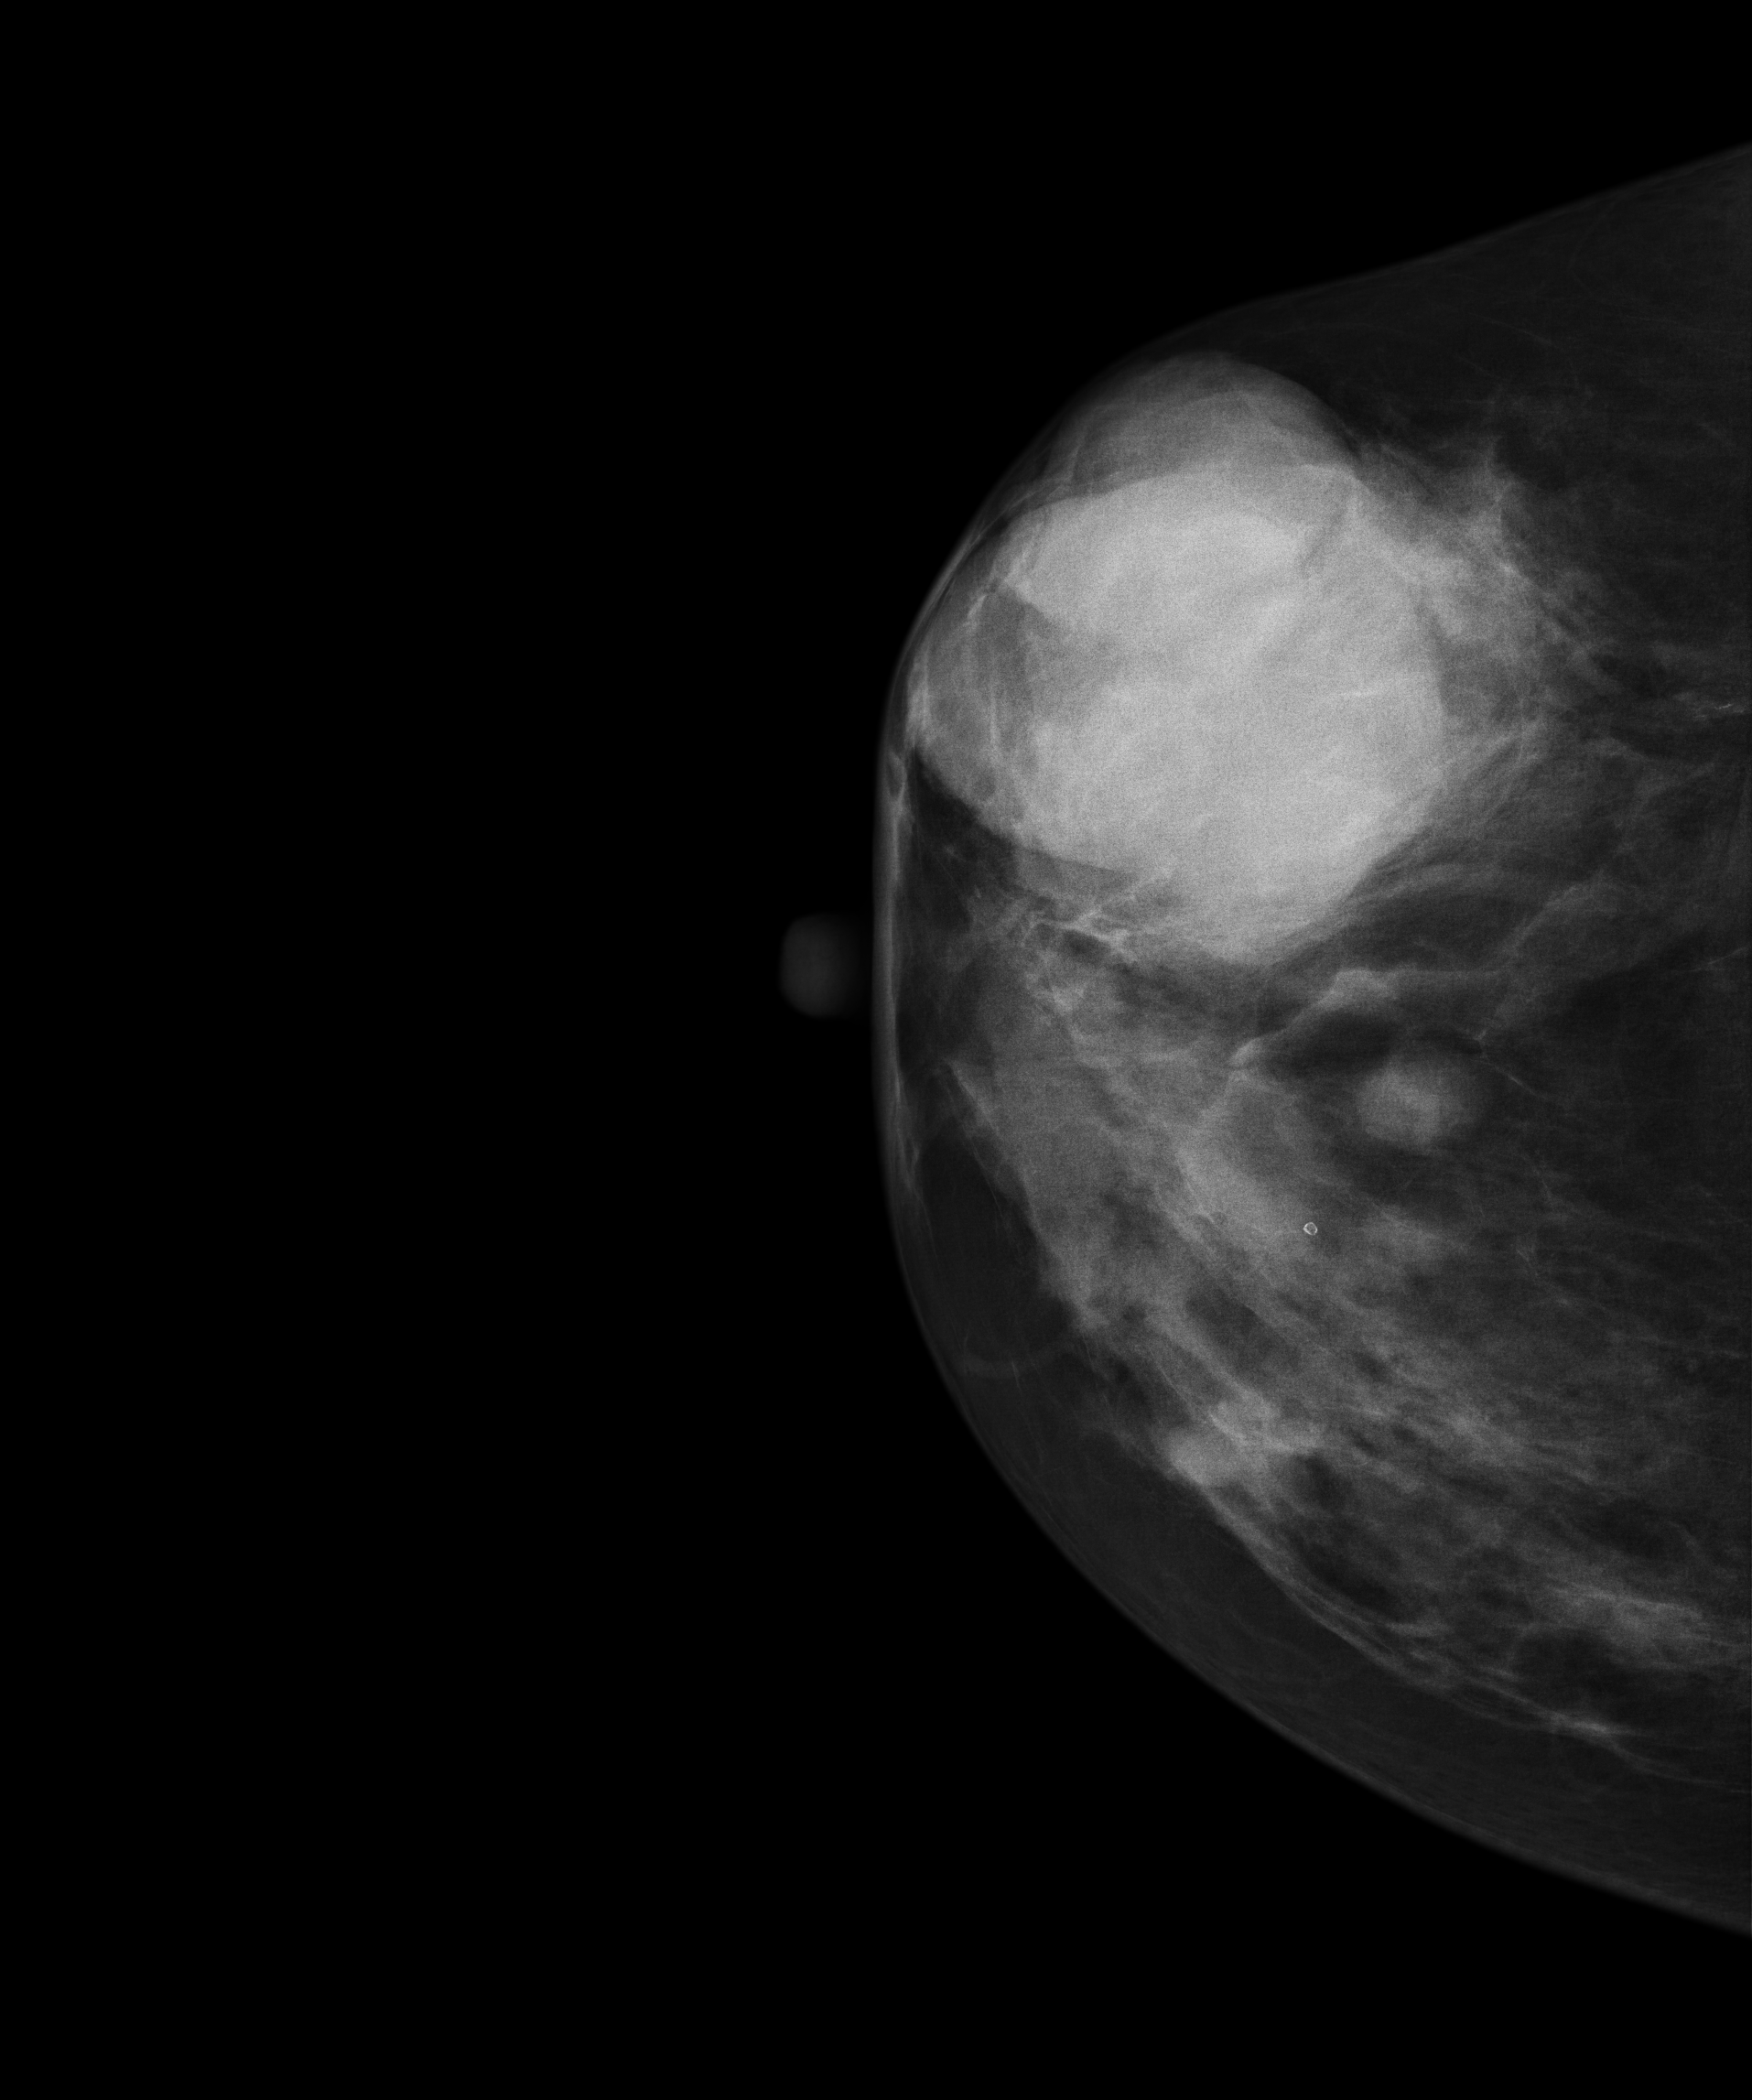
Mammogram, right breast, CC view. 56 y/o patient.
This breast has a mass, biopsy-confirmed malignant.